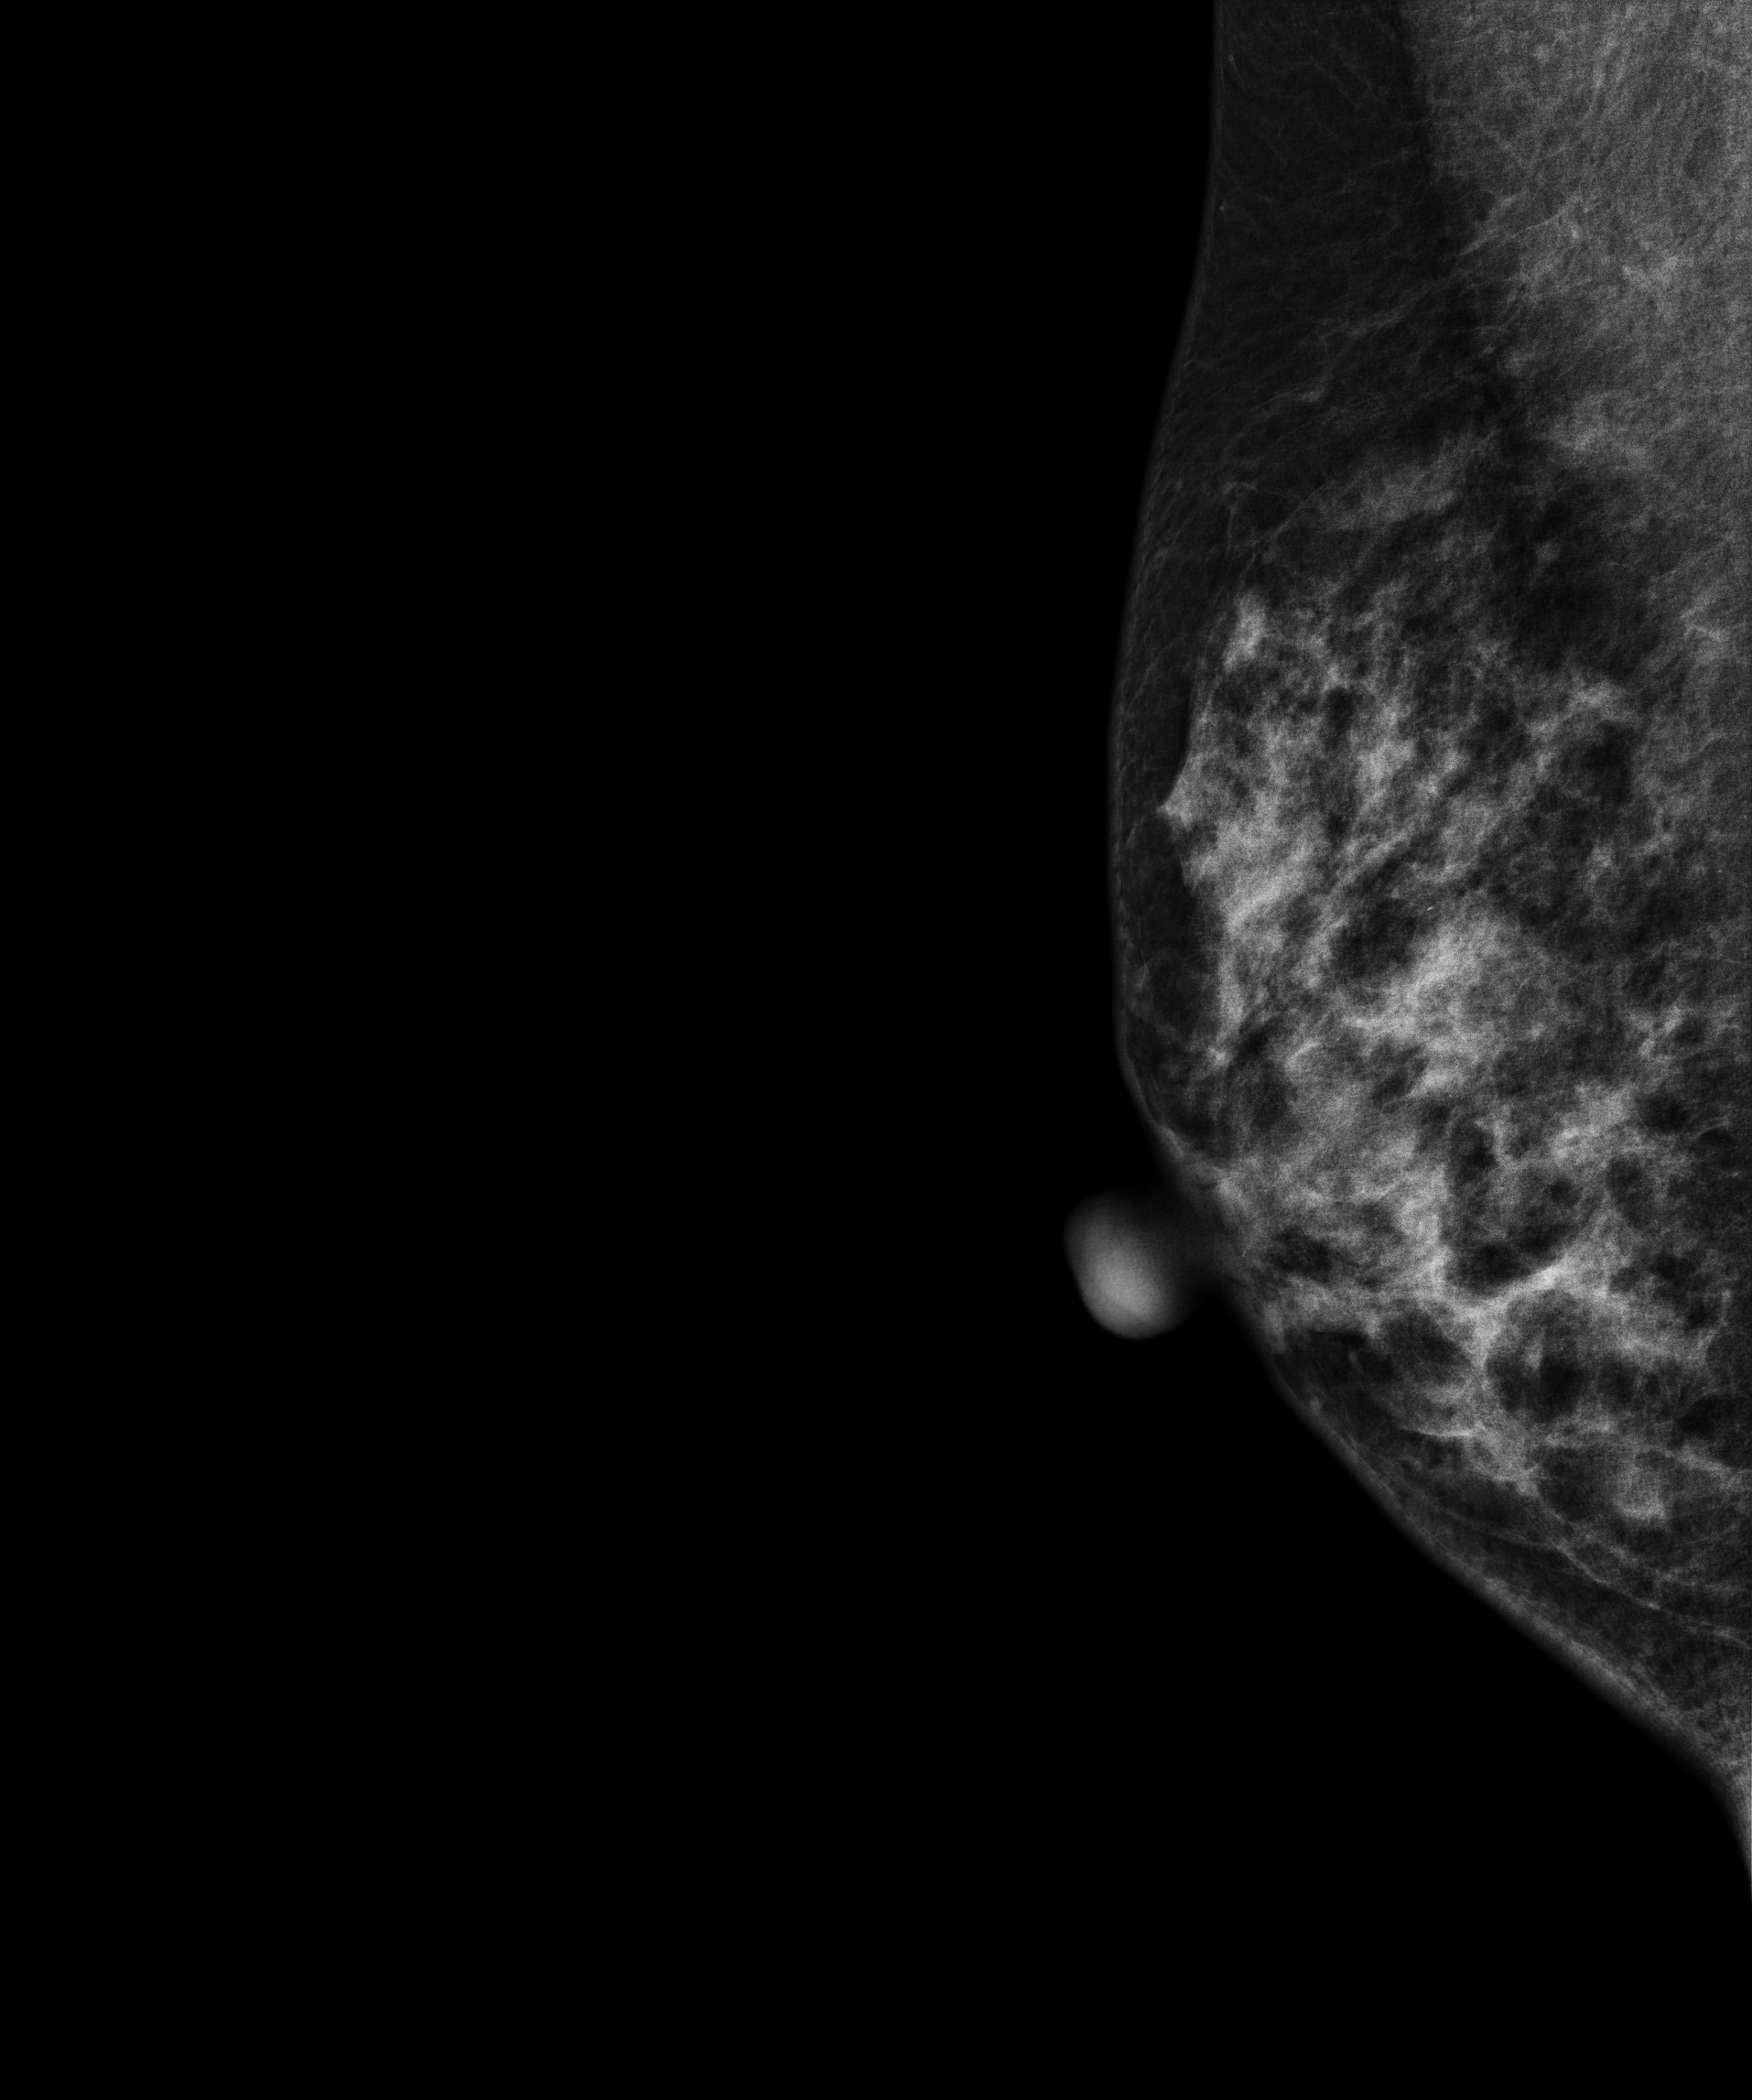
MLO mammogram of the right breast. Patient age 51.
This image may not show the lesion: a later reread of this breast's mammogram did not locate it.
This breast has a mass, histologically confirmed benign.